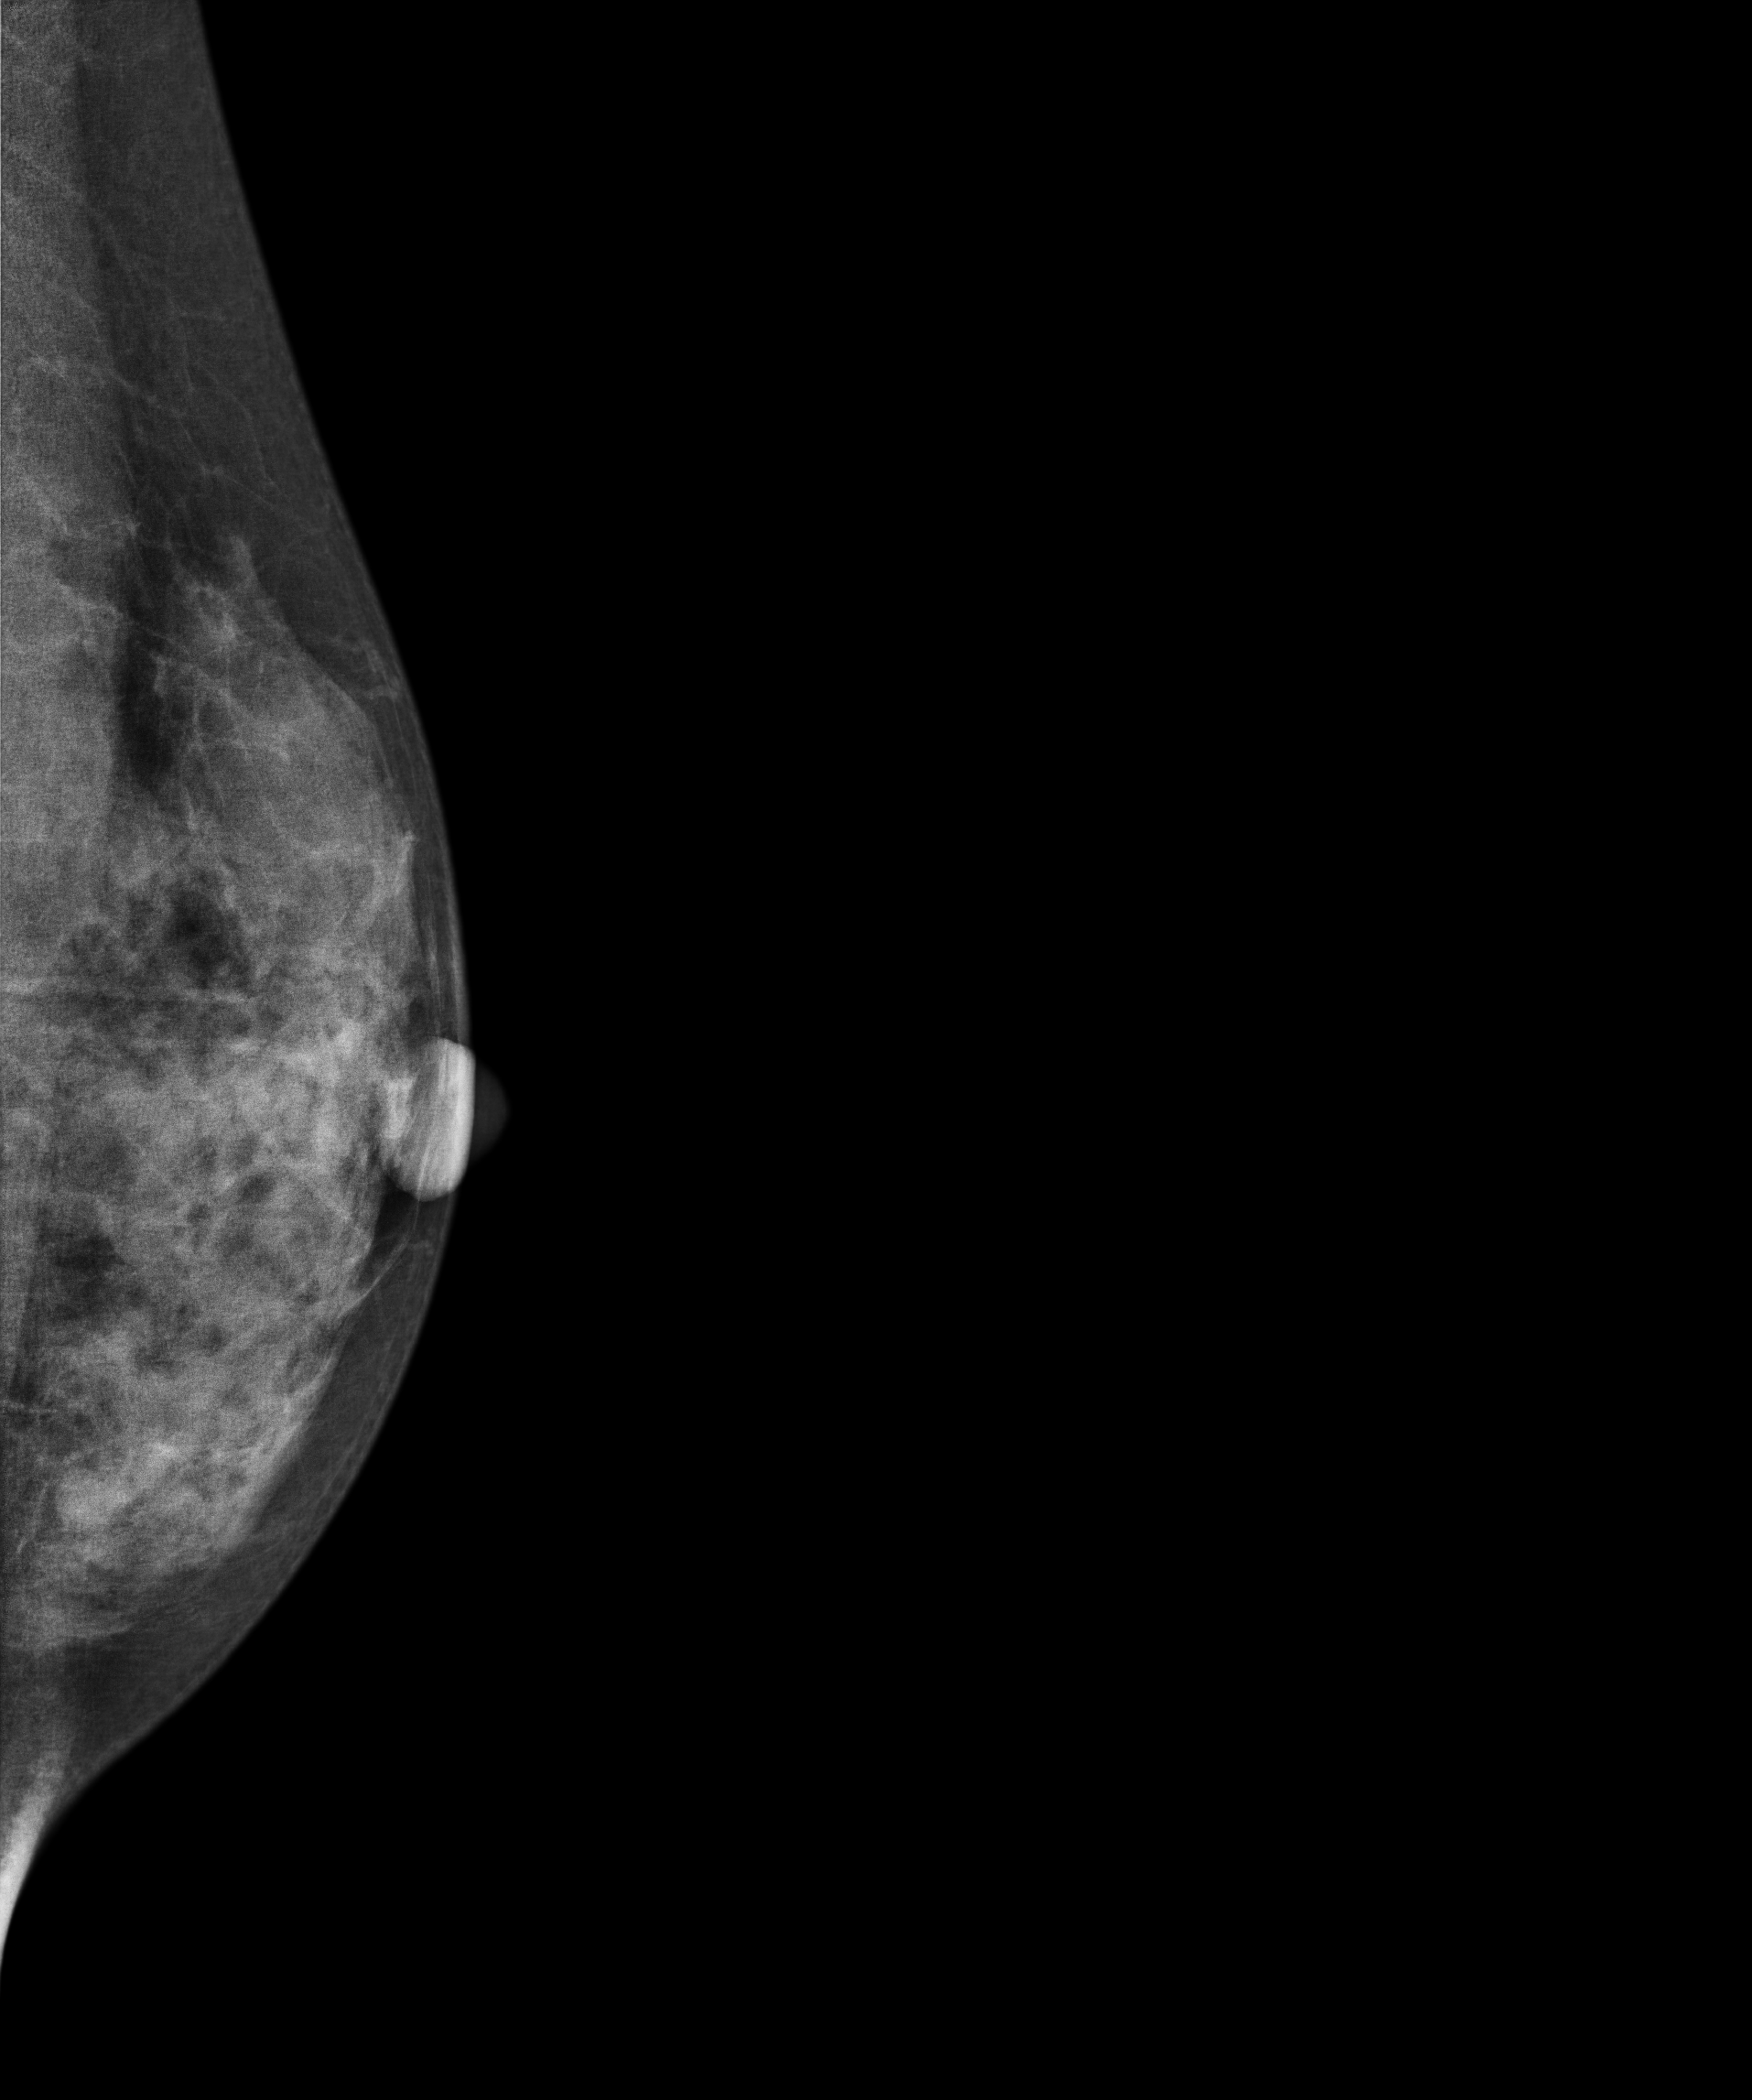
Mammogram — left MLO. Patient age 31.
Contralateral breast — no documented abnormality on this side.